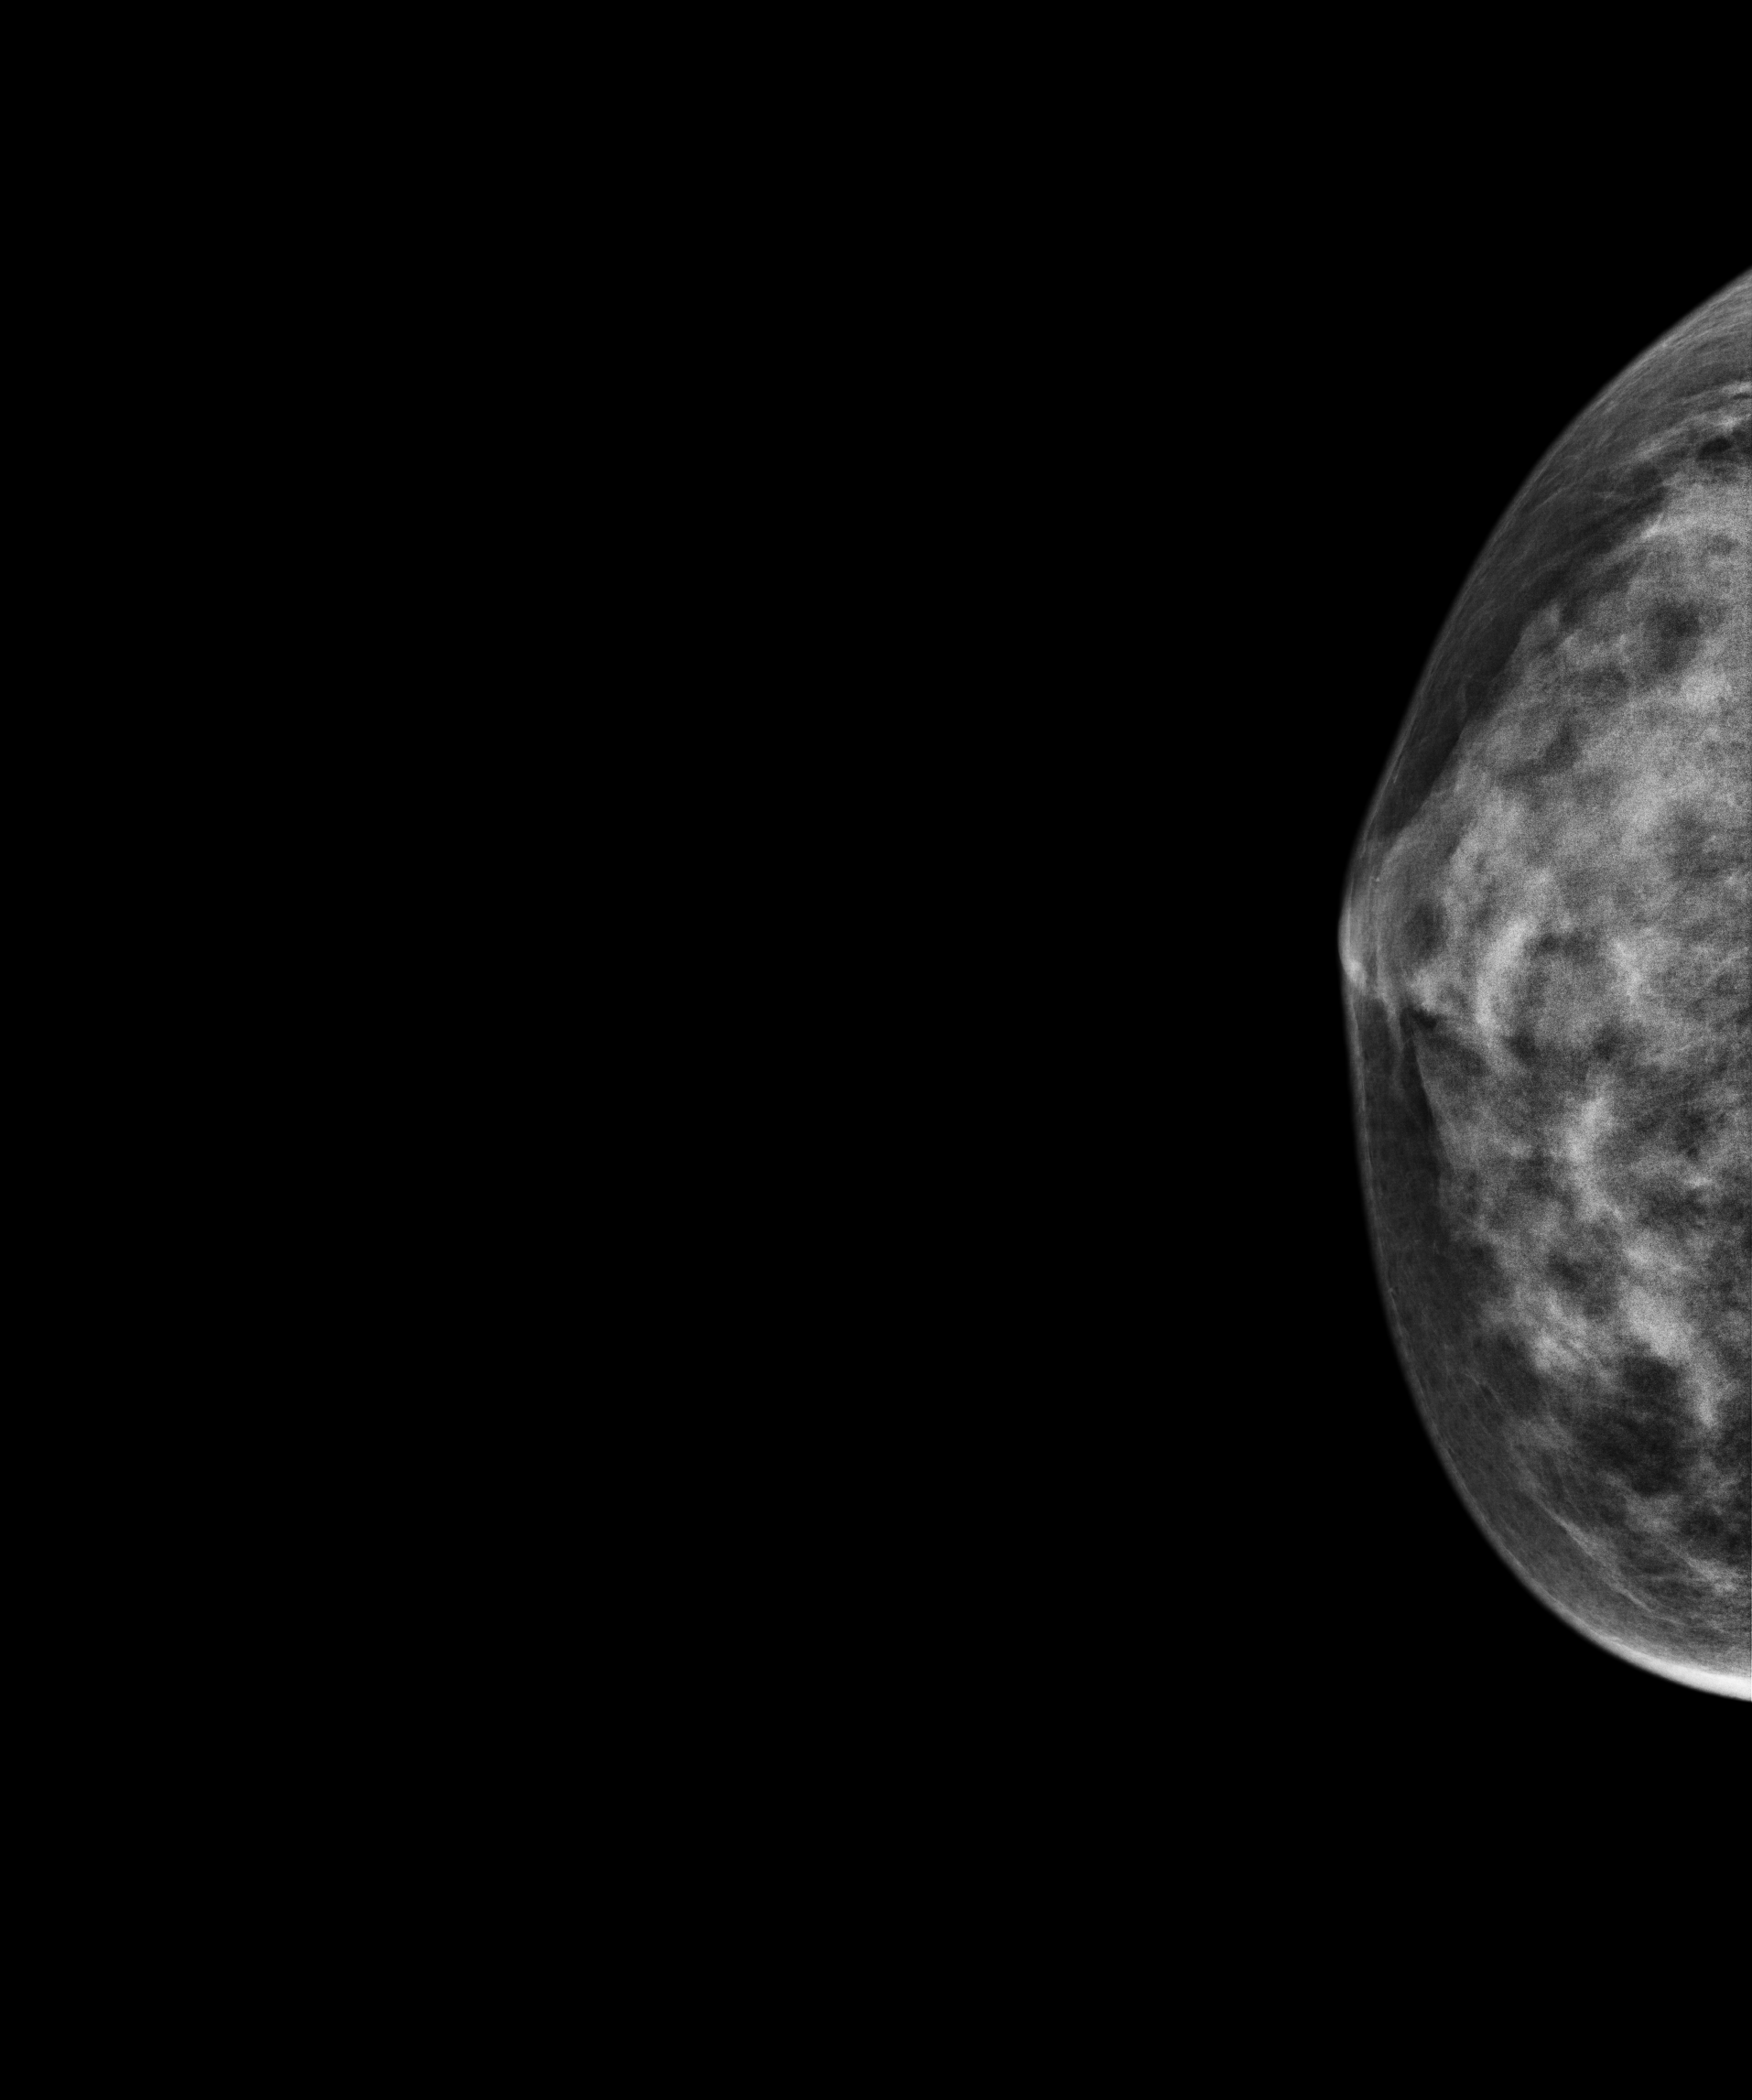
CC mammogram of the right breast. 21-year-old patient.
Contralateral breast — no documented abnormality on this side.